Cranio-caudal mammogram of the right breast. 63 y/o patient.
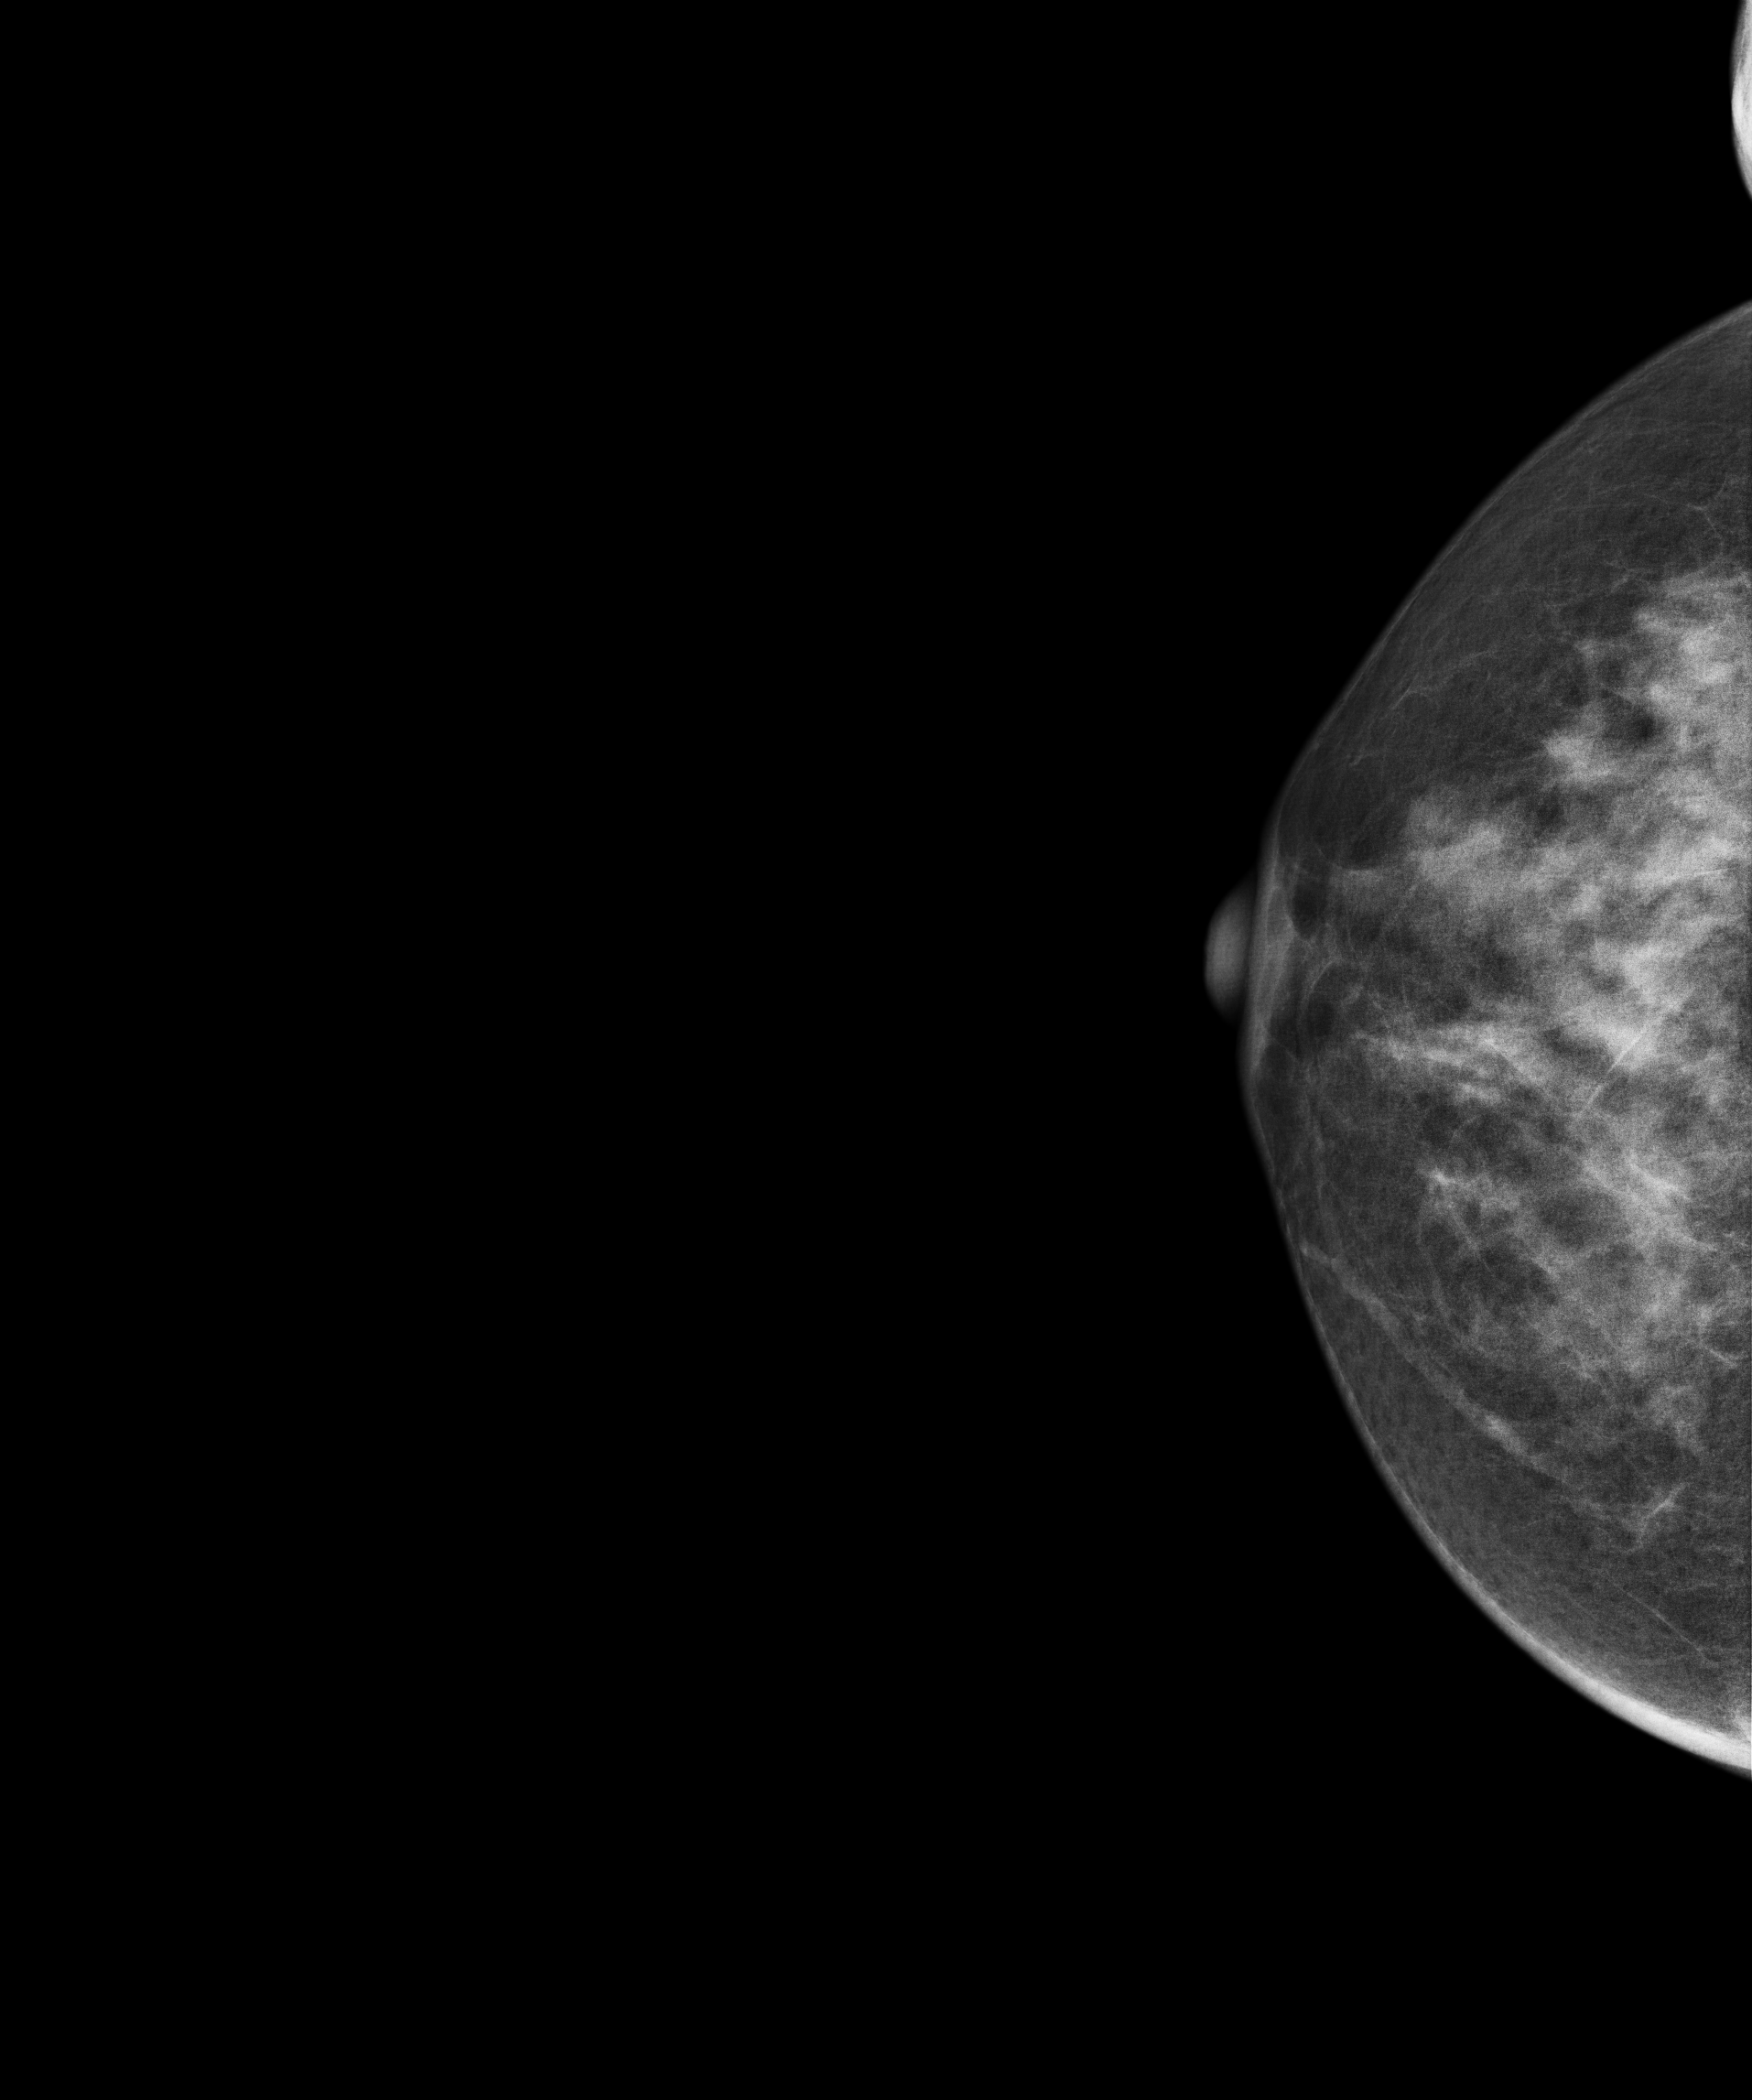
Contralateral breast — no documented abnormality on this side.